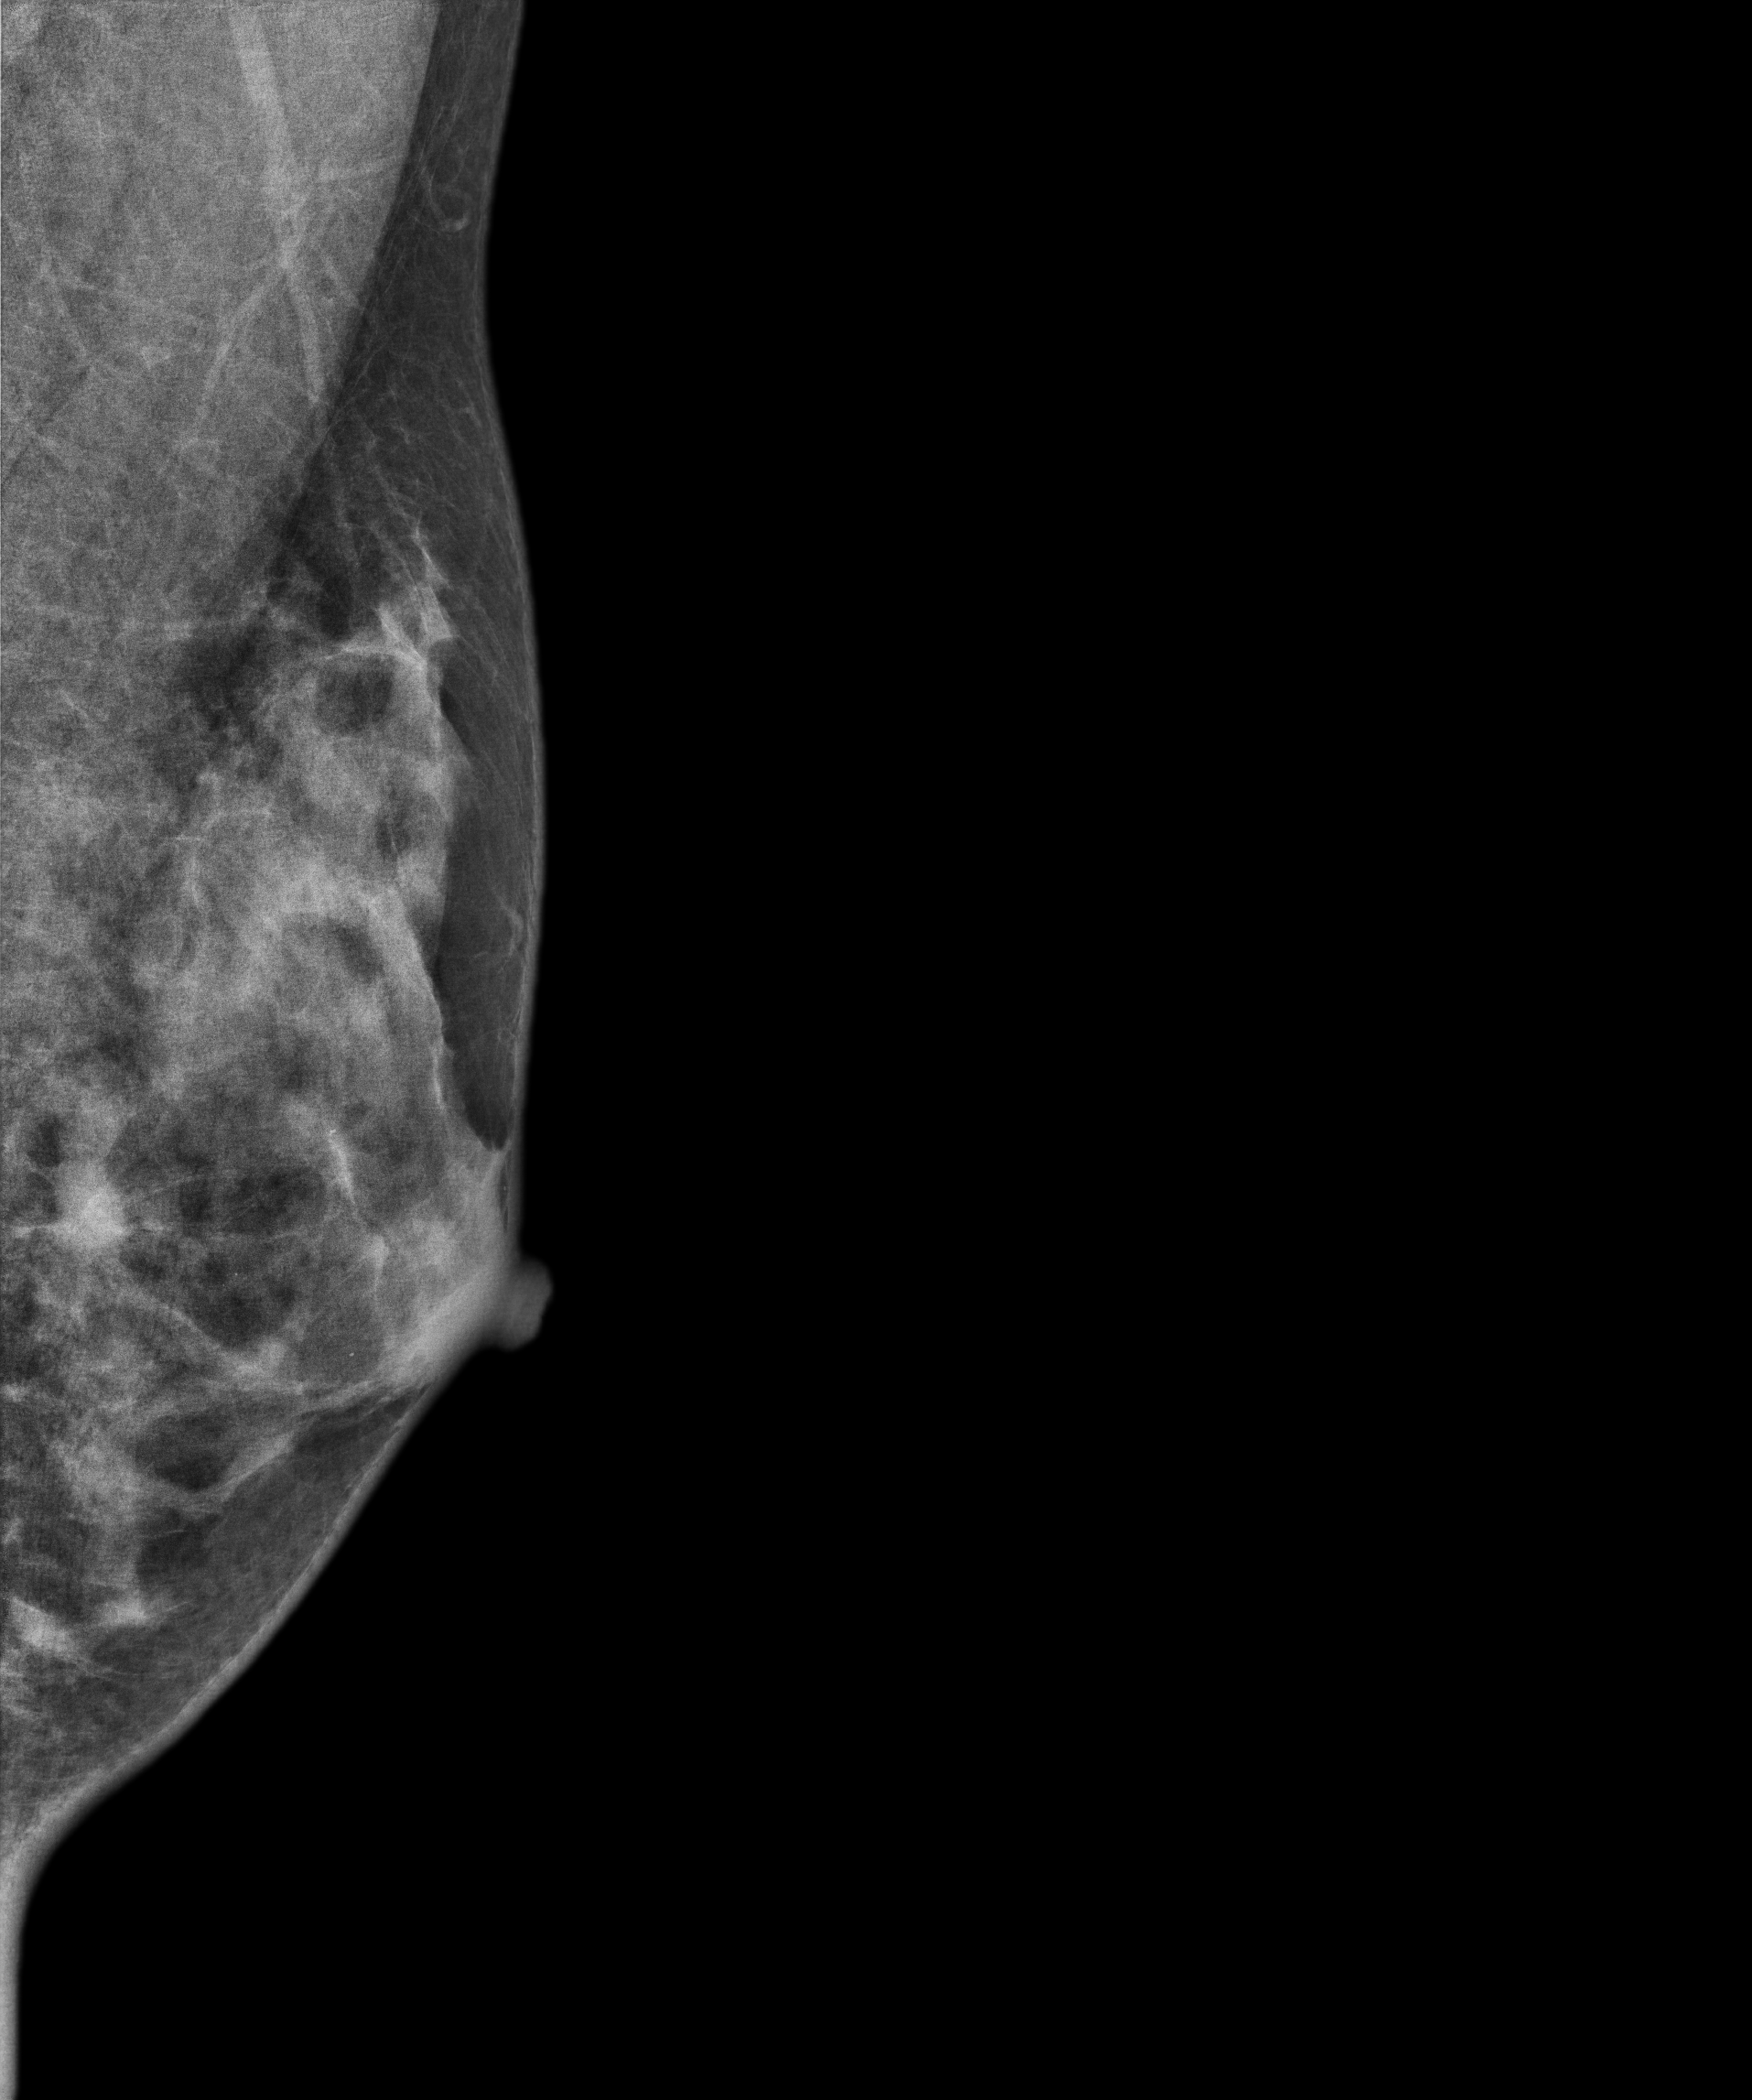
MLO mammogram of the left breast. 37 y/o patient.
This breast has a mass, biopsy-proven malignant.